Mammogram, left breast, MLO view. Patient age 45.
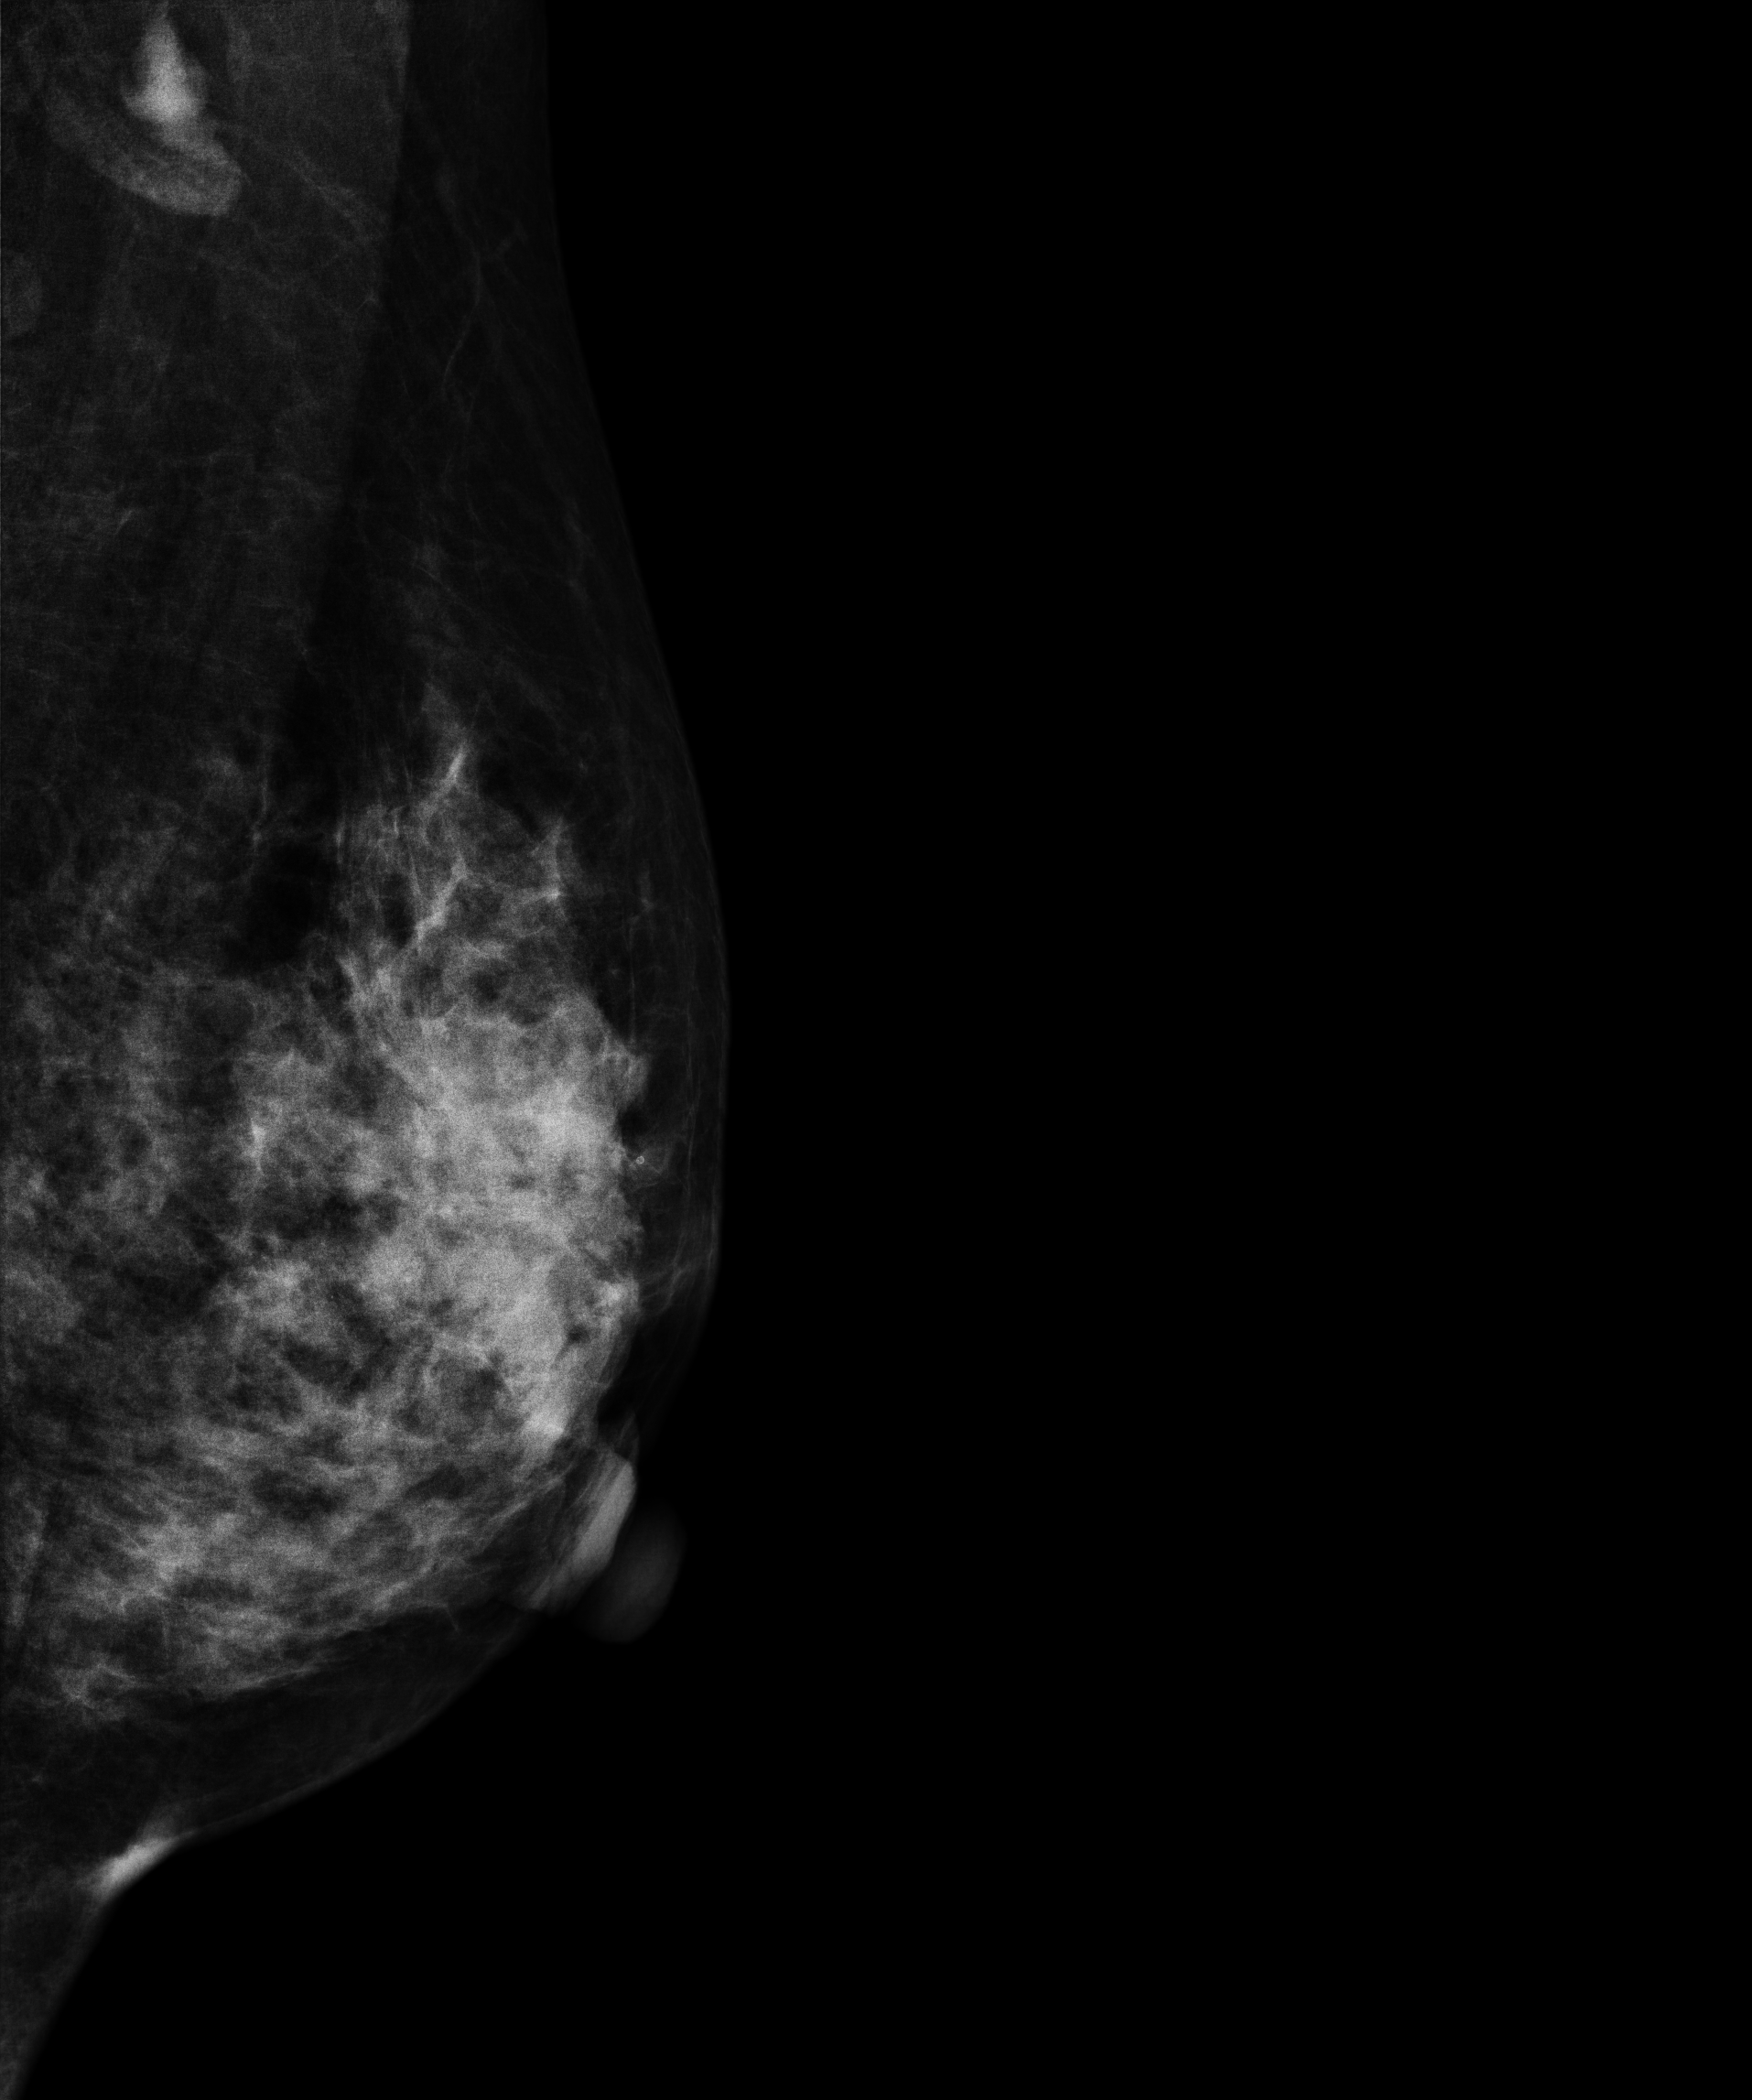
This breast has a mass, biopsy-confirmed malignant. Molecular subtype: luminal B.